Cranio-caudal mammogram of the right breast. 40 y/o patient.
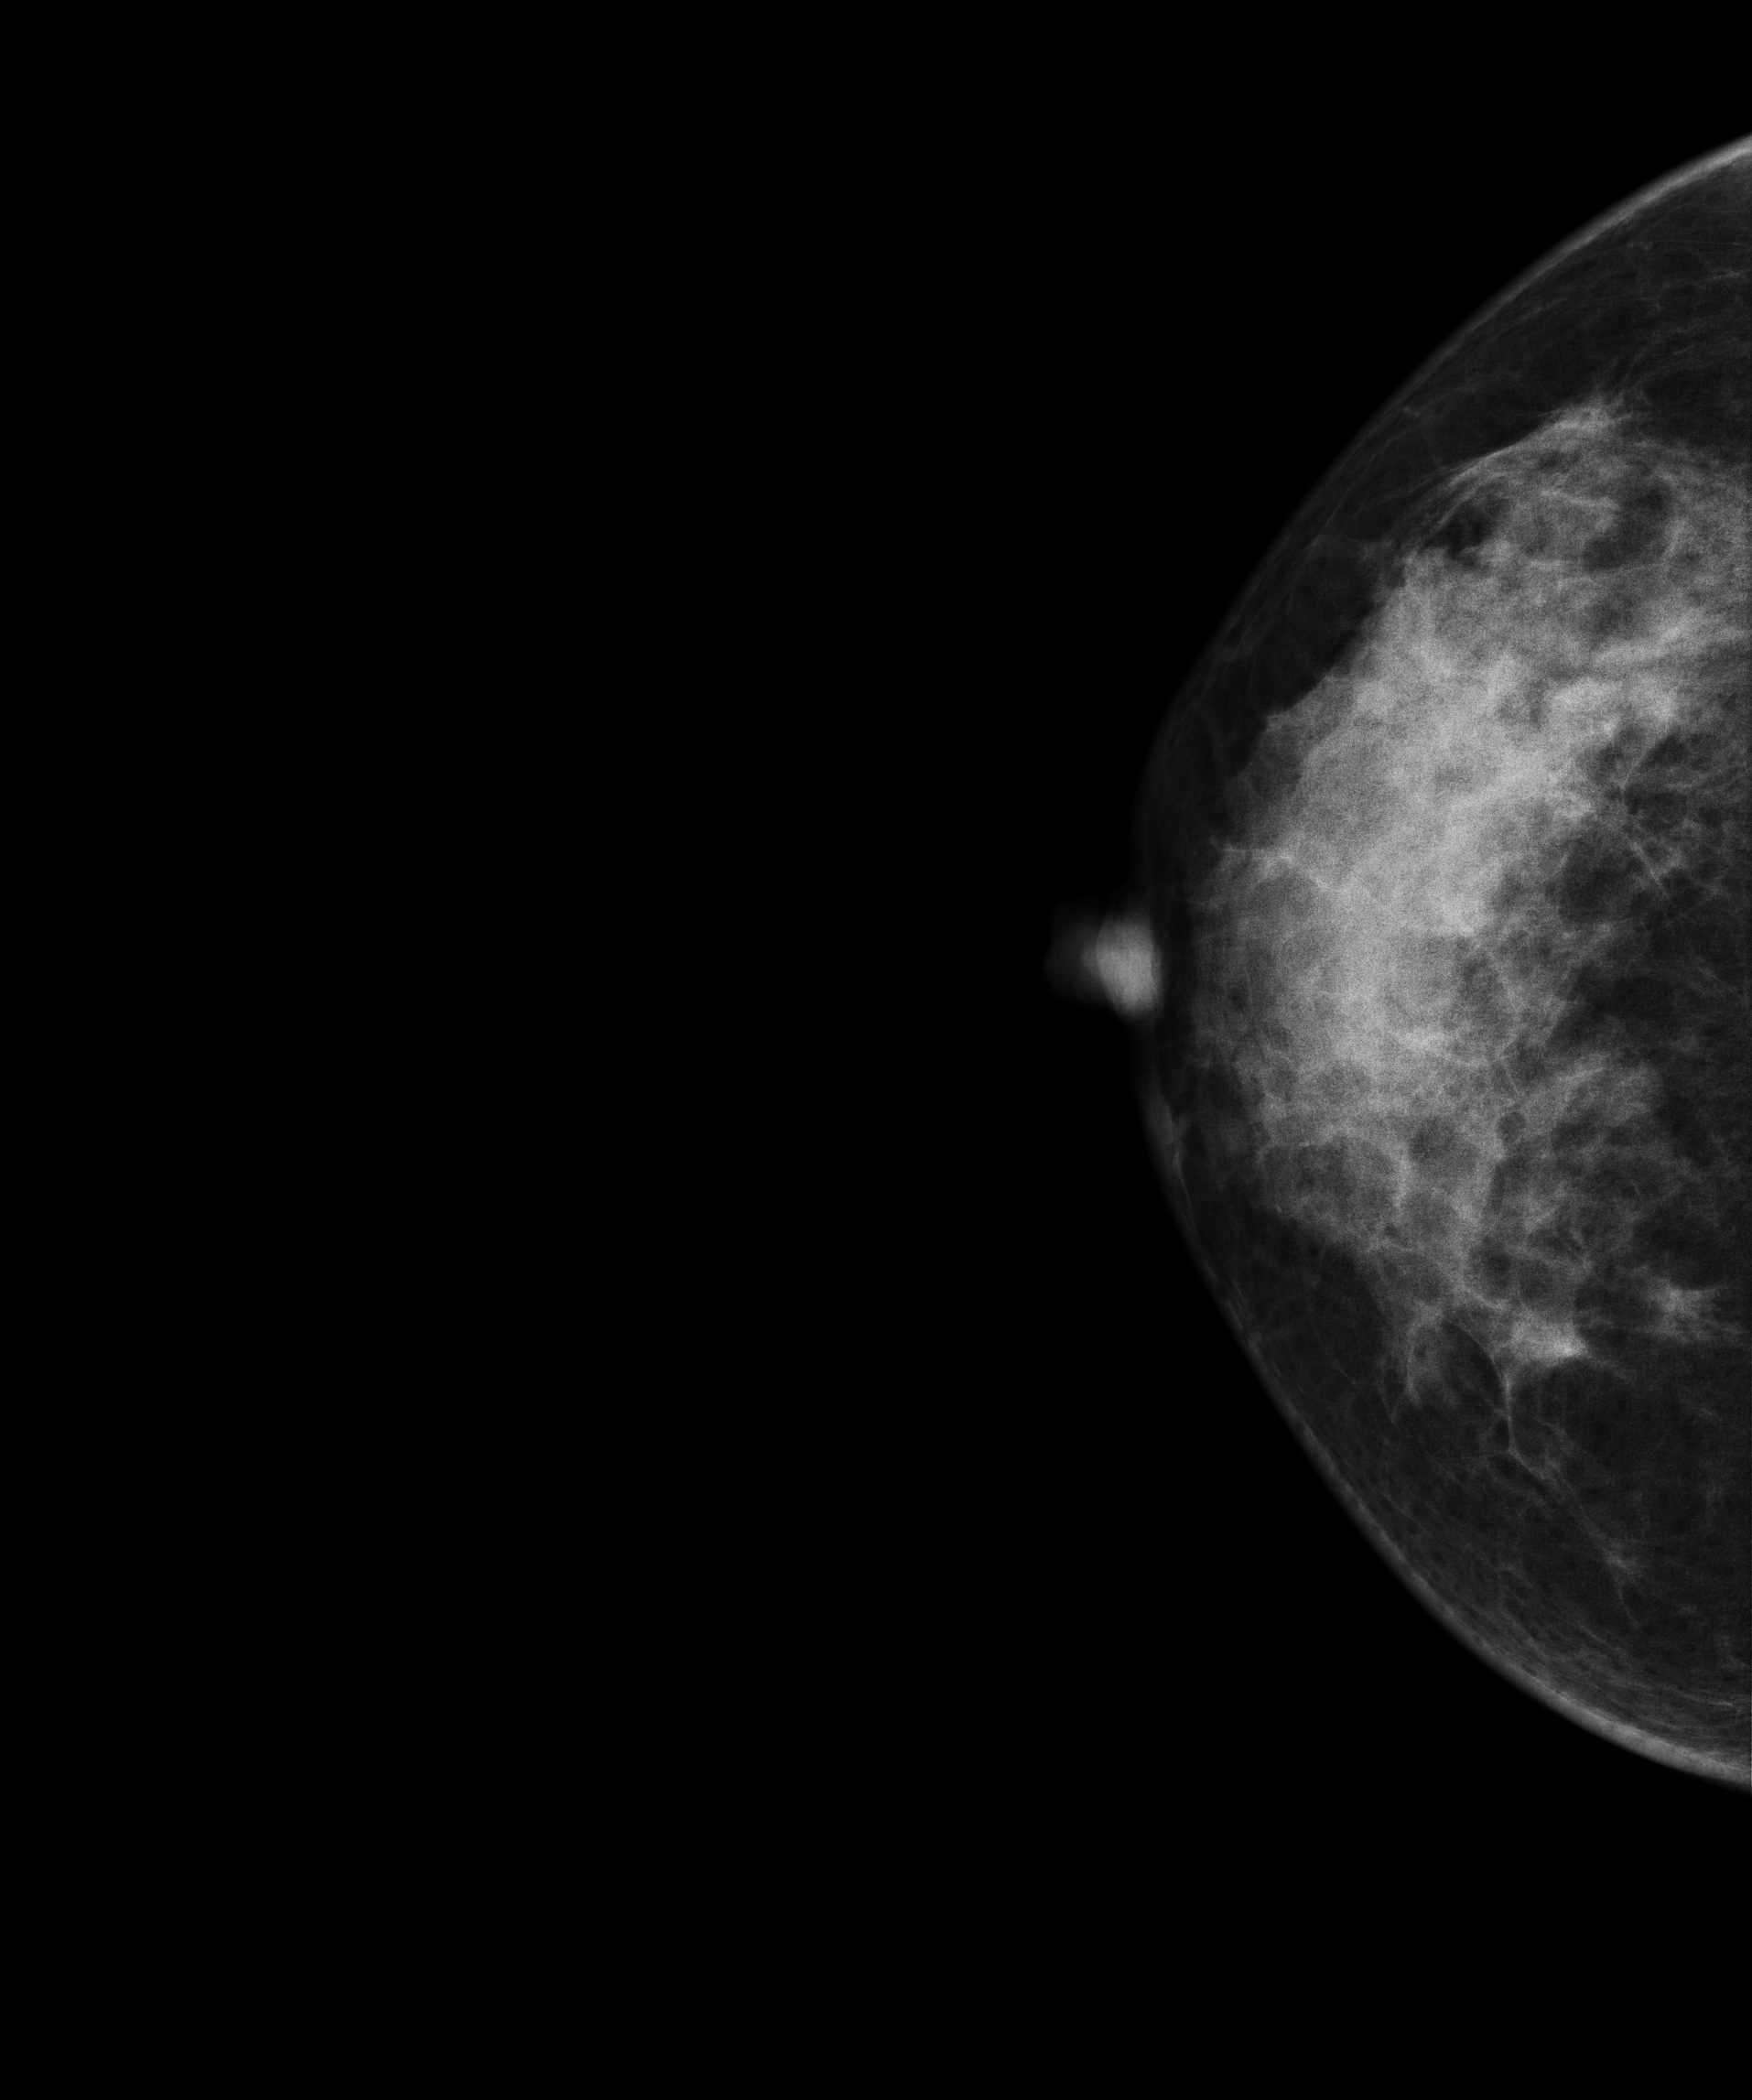
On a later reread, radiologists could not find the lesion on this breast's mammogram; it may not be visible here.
This breast has a mass, biopsy-confirmed benign.